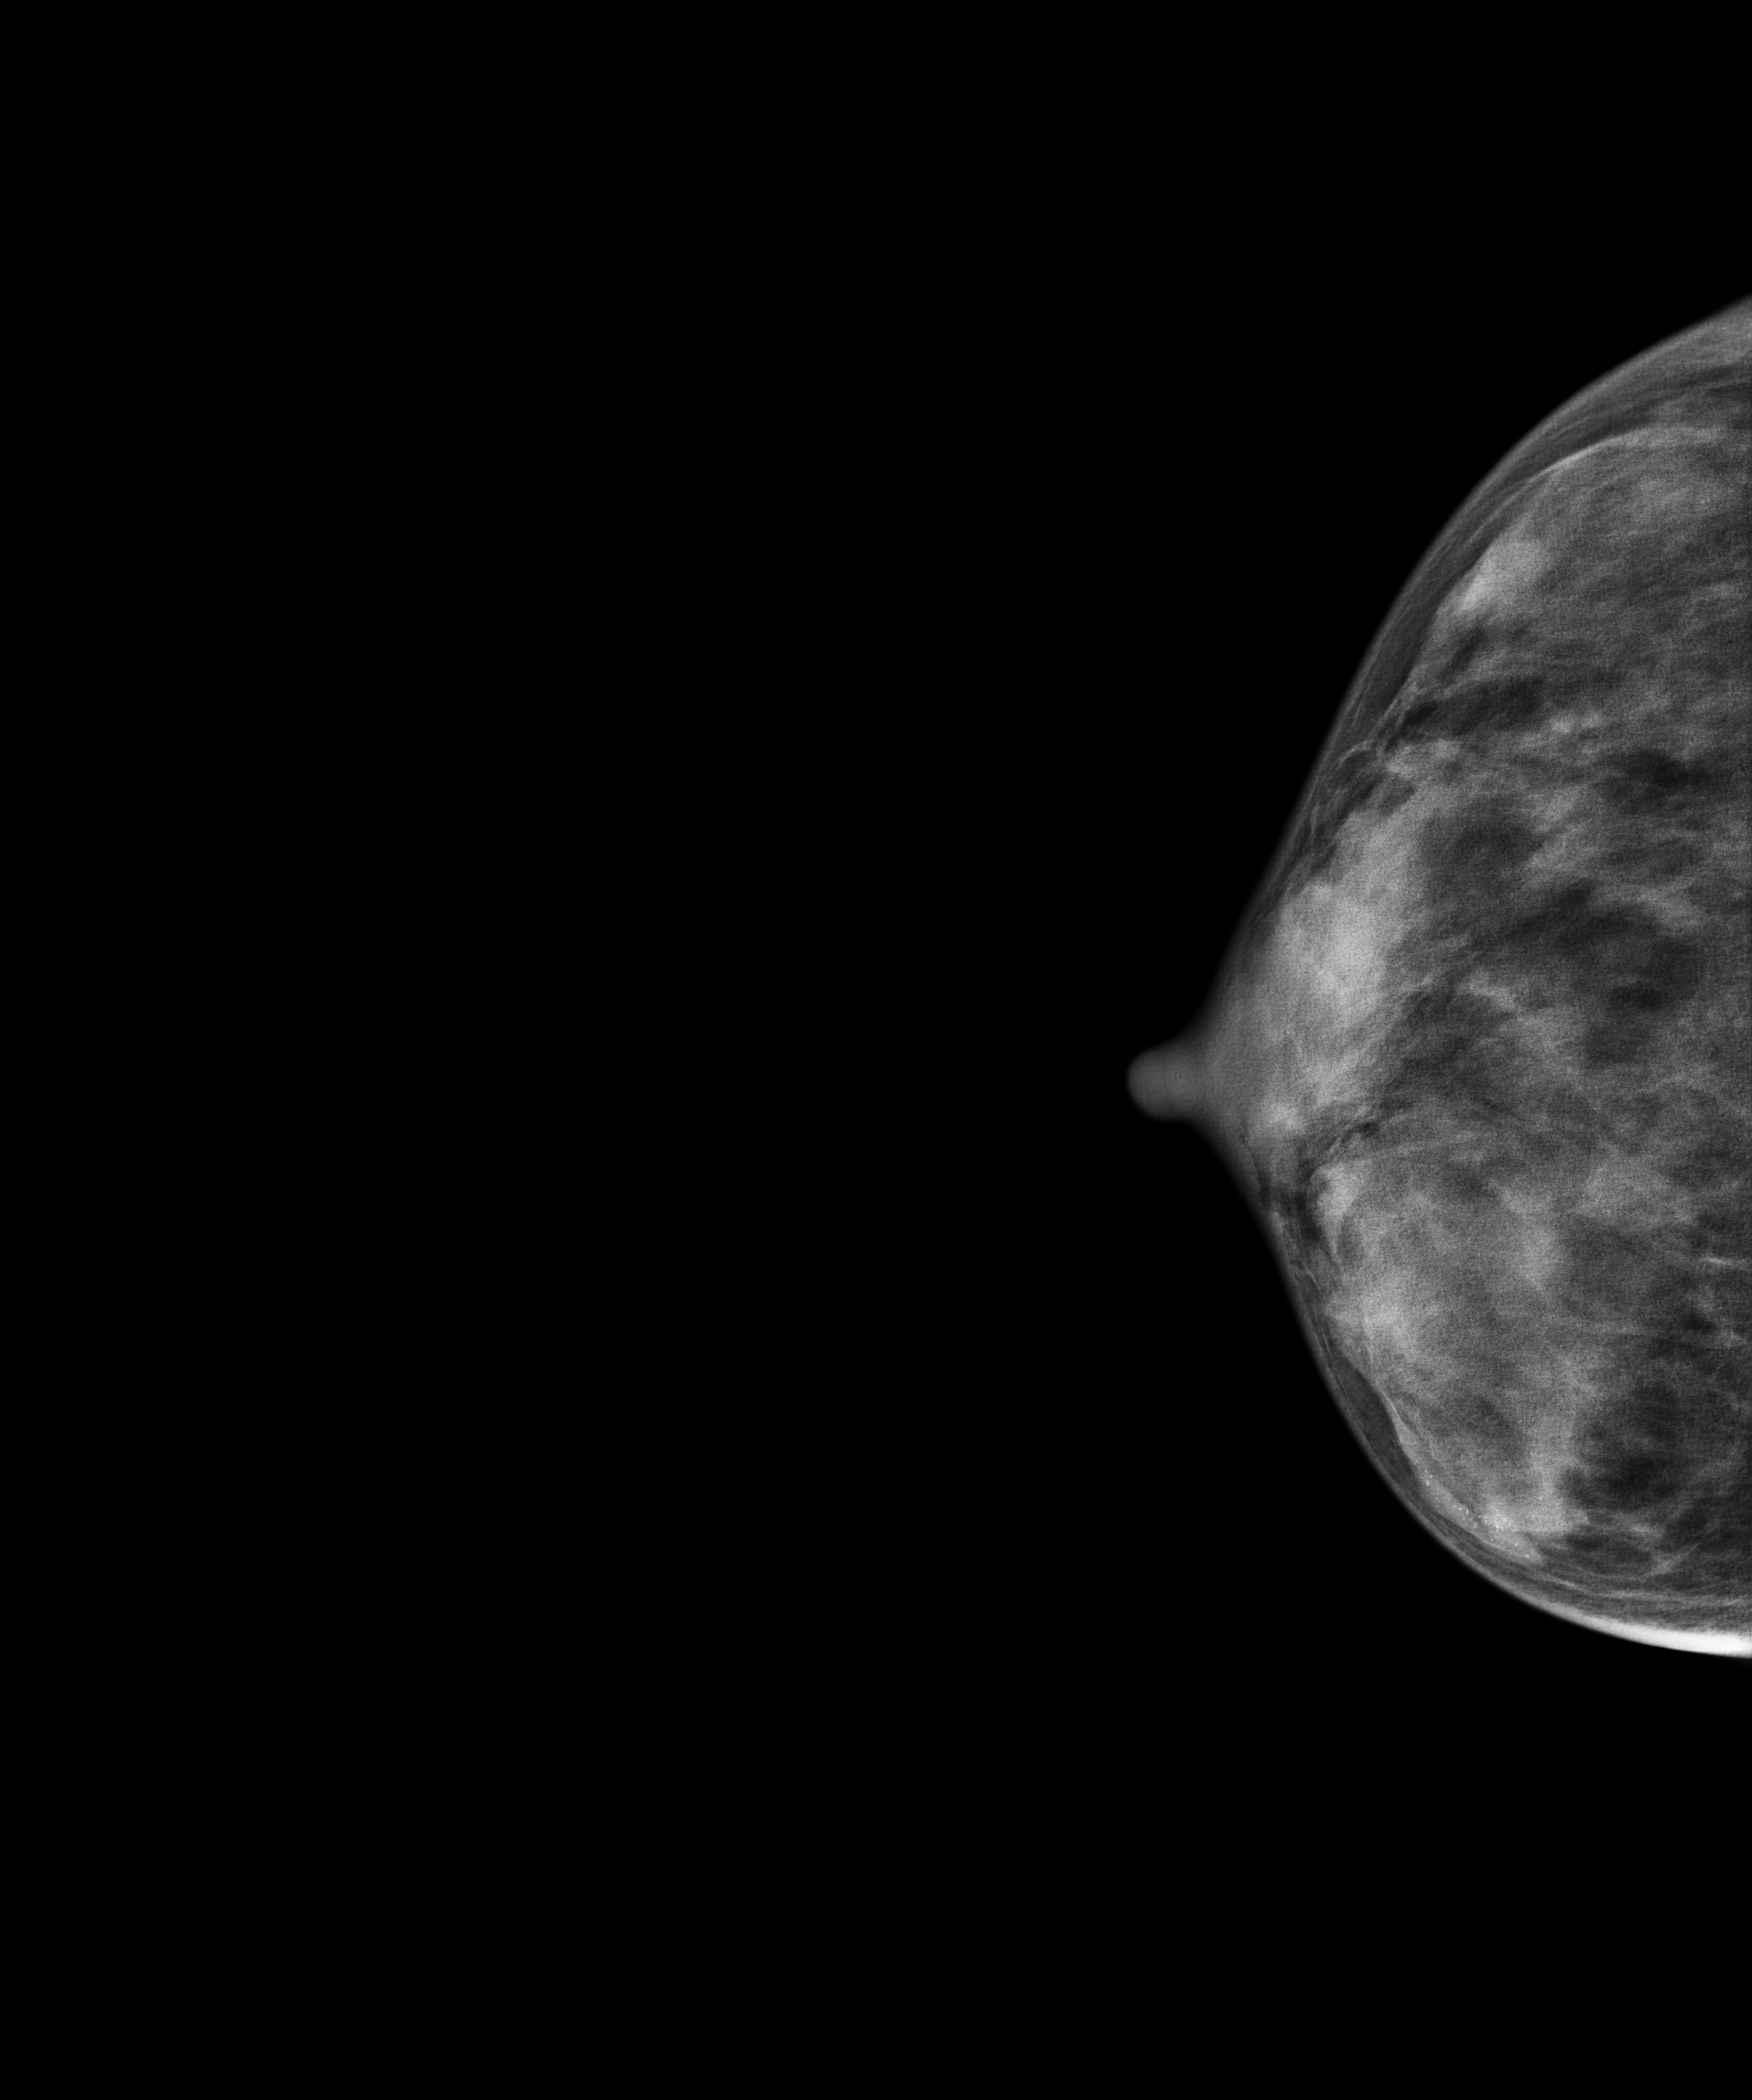
Right-breast mammogram, CC. Patient age 32.
This breast has calcifications, pathology-confirmed malignant.